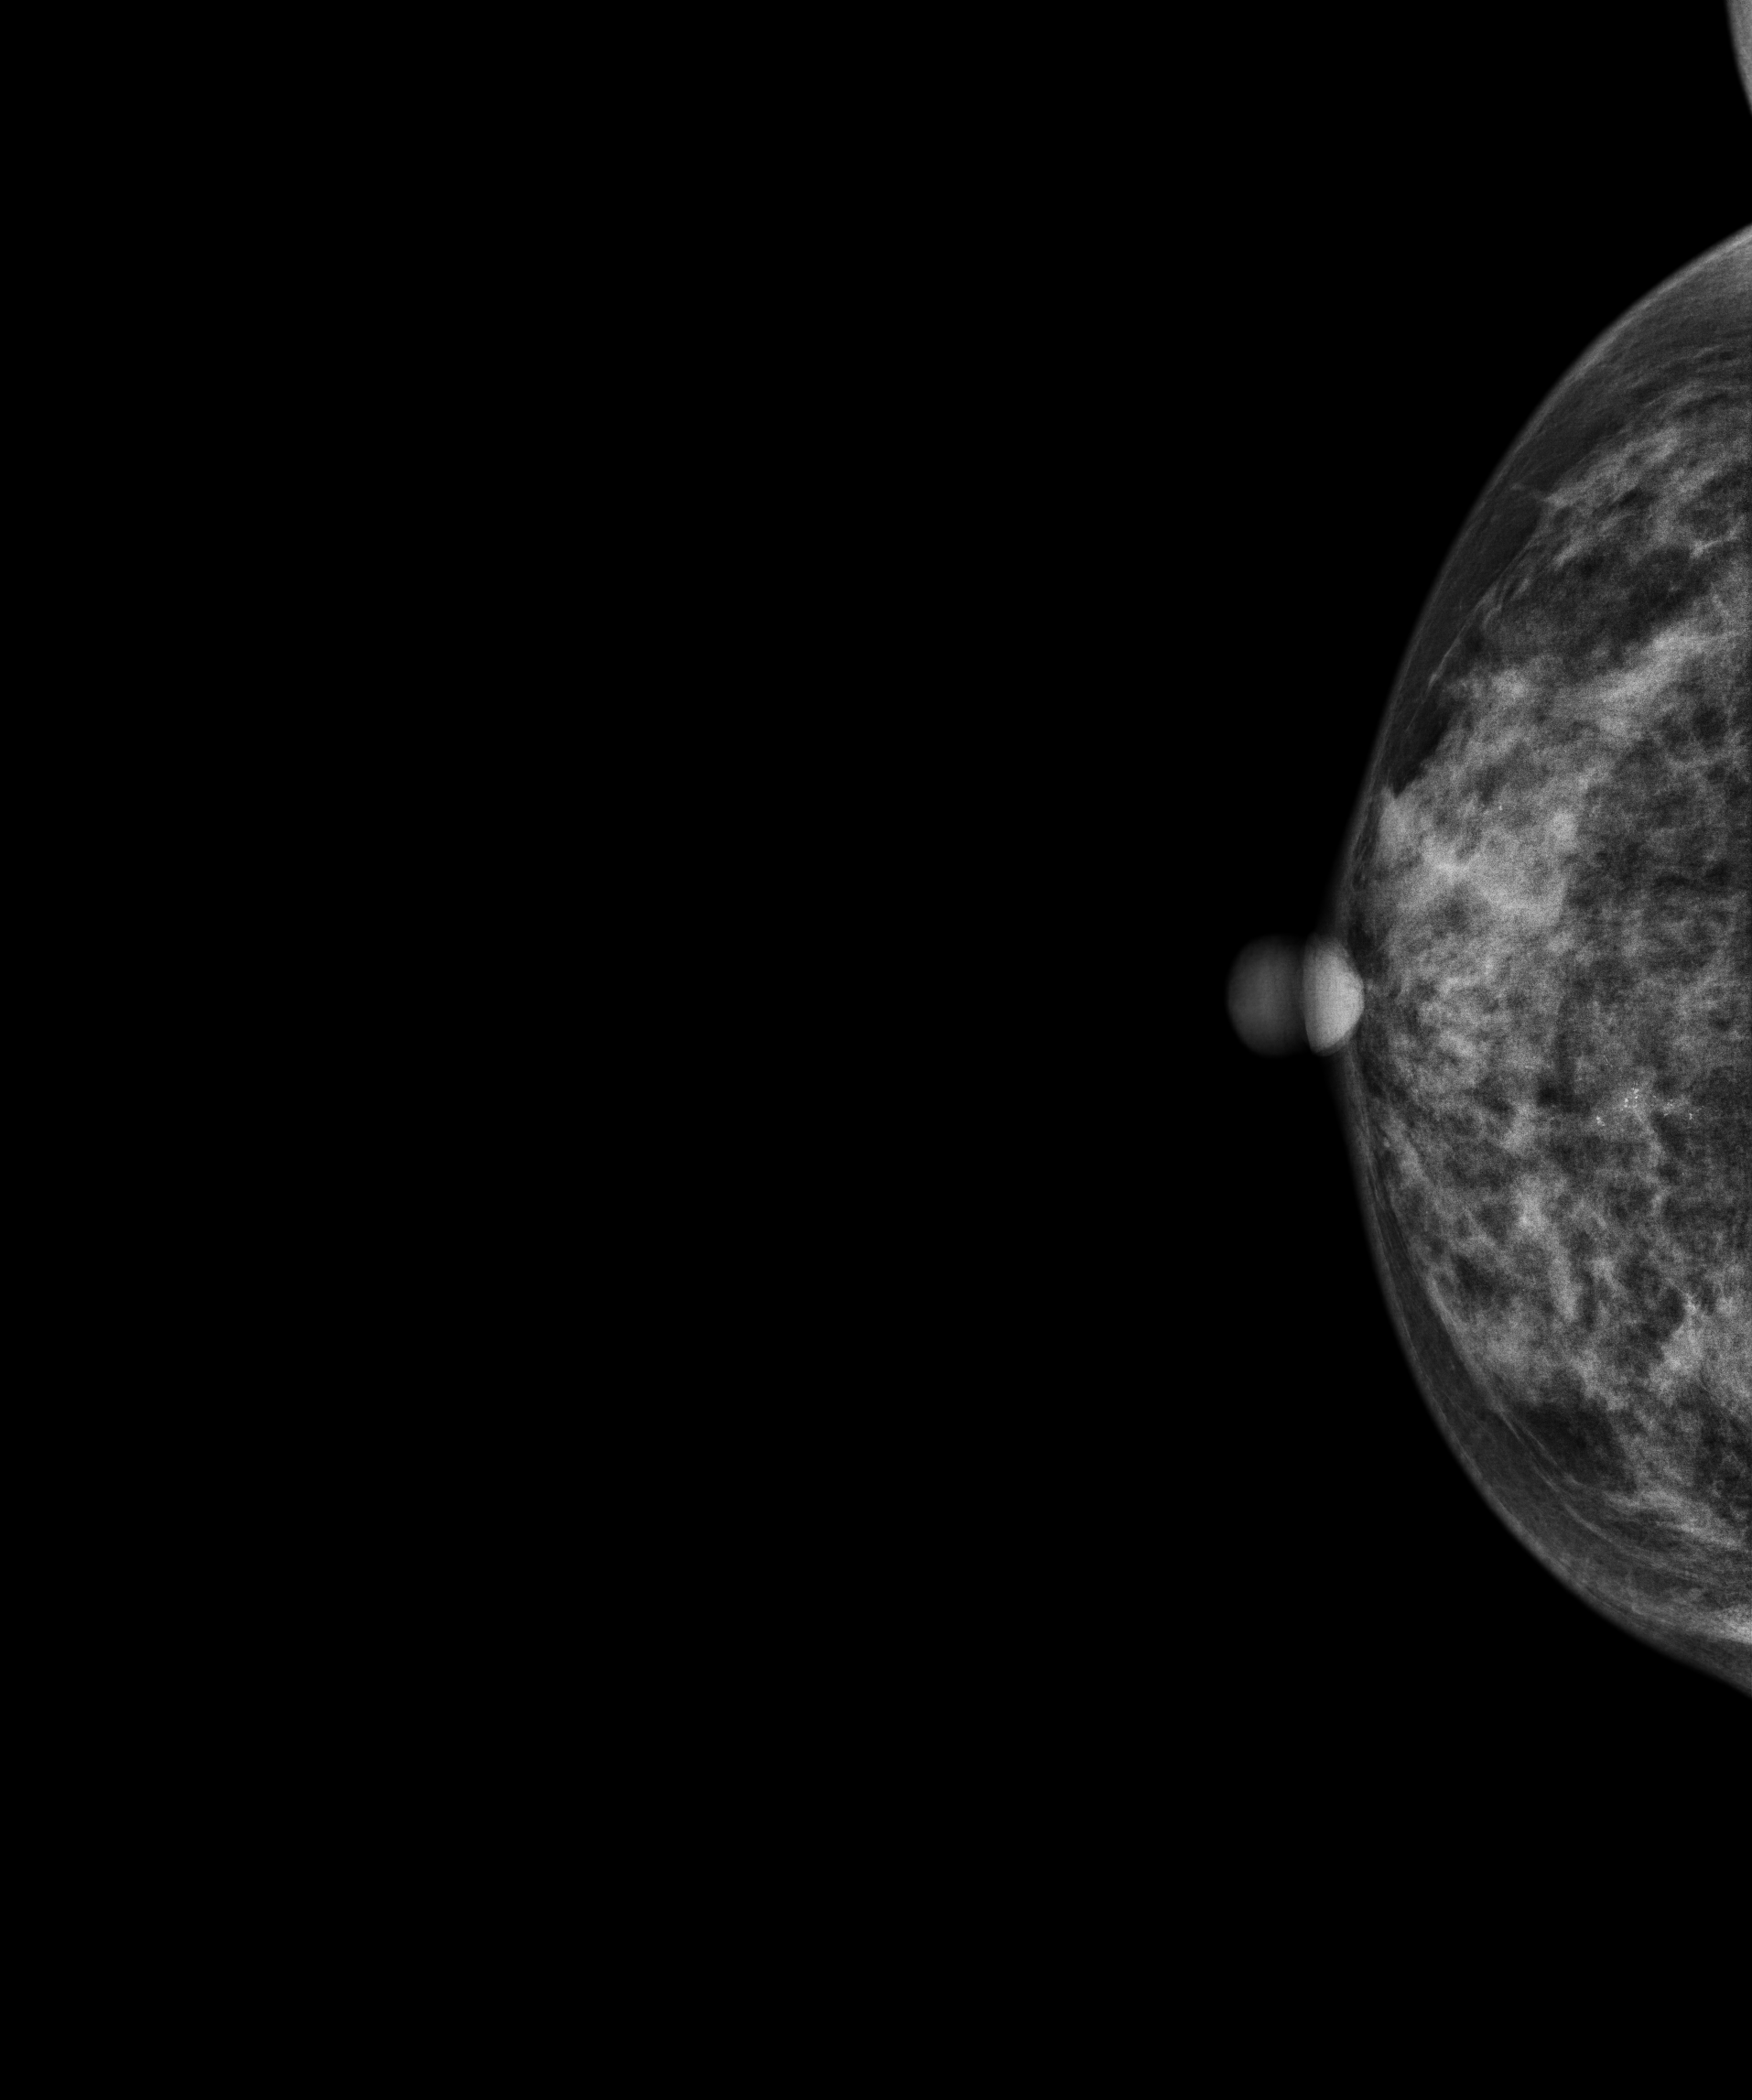
Digital mammography. Right breast, CC projection. 51-year-old patient.
This breast has calcifications, pathology-confirmed benign.